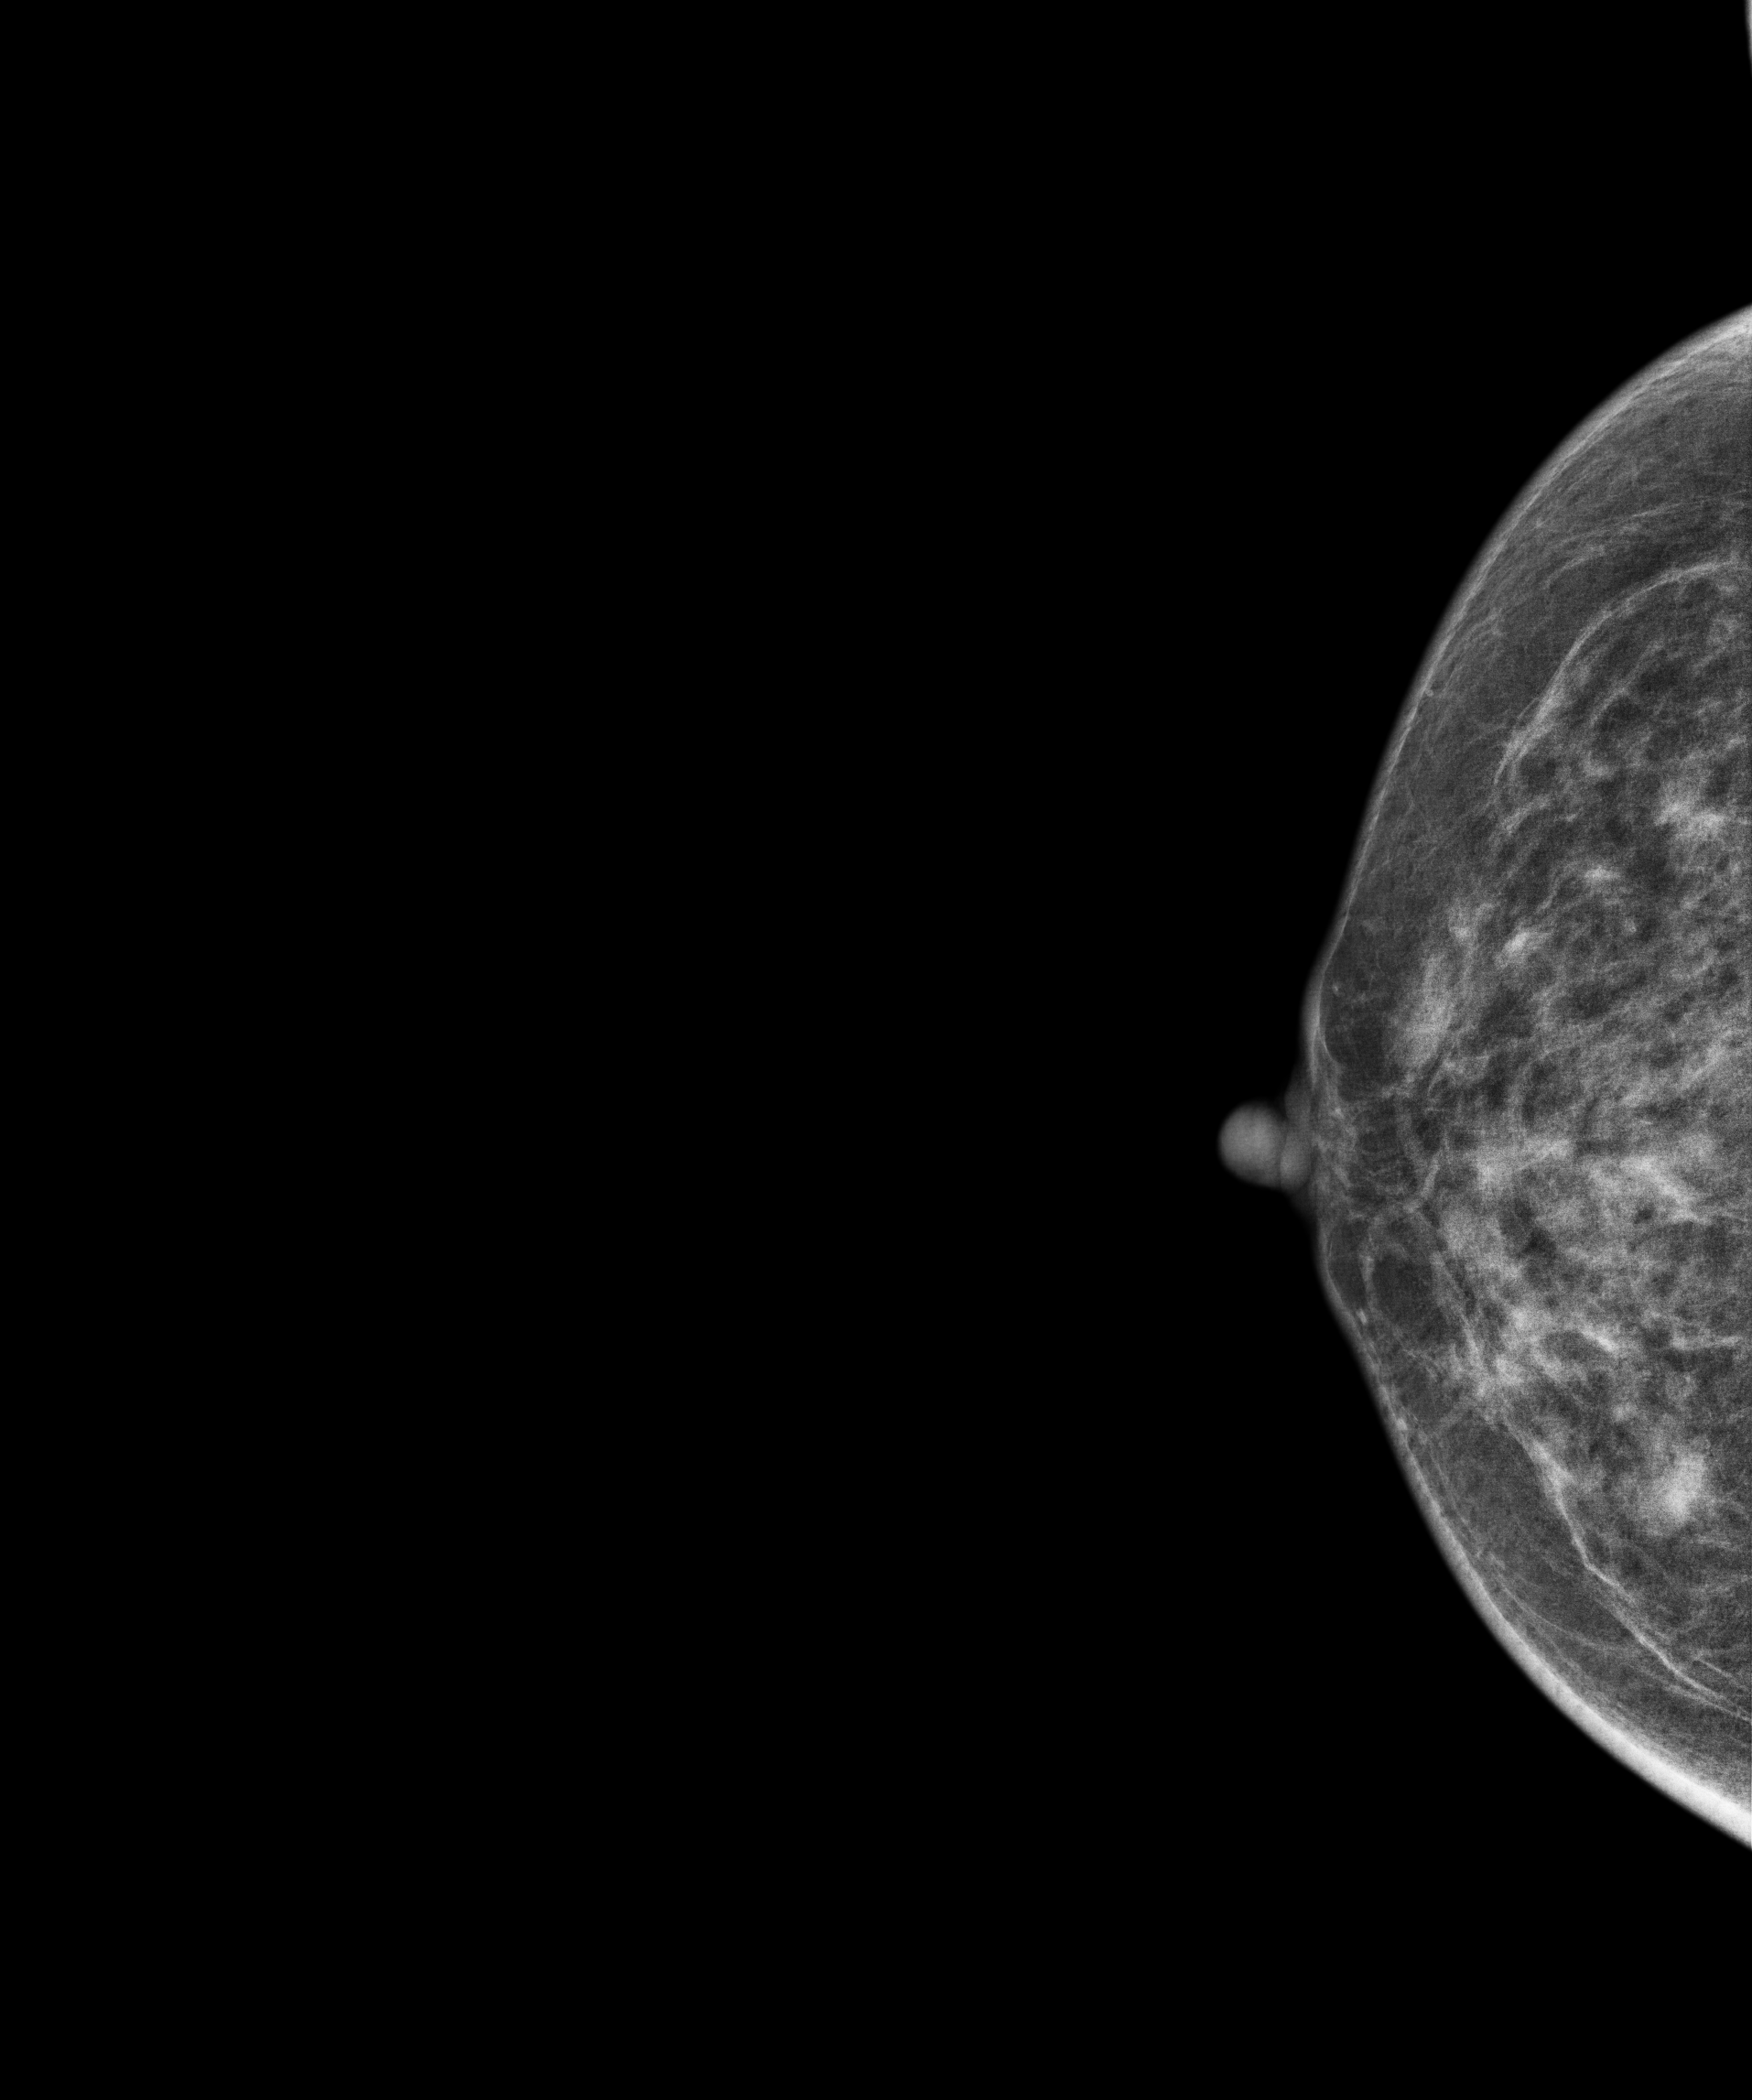
Mammogram, right breast, CC view. 58 y/o patient.
Contralateral breast — no documented abnormality on this side.